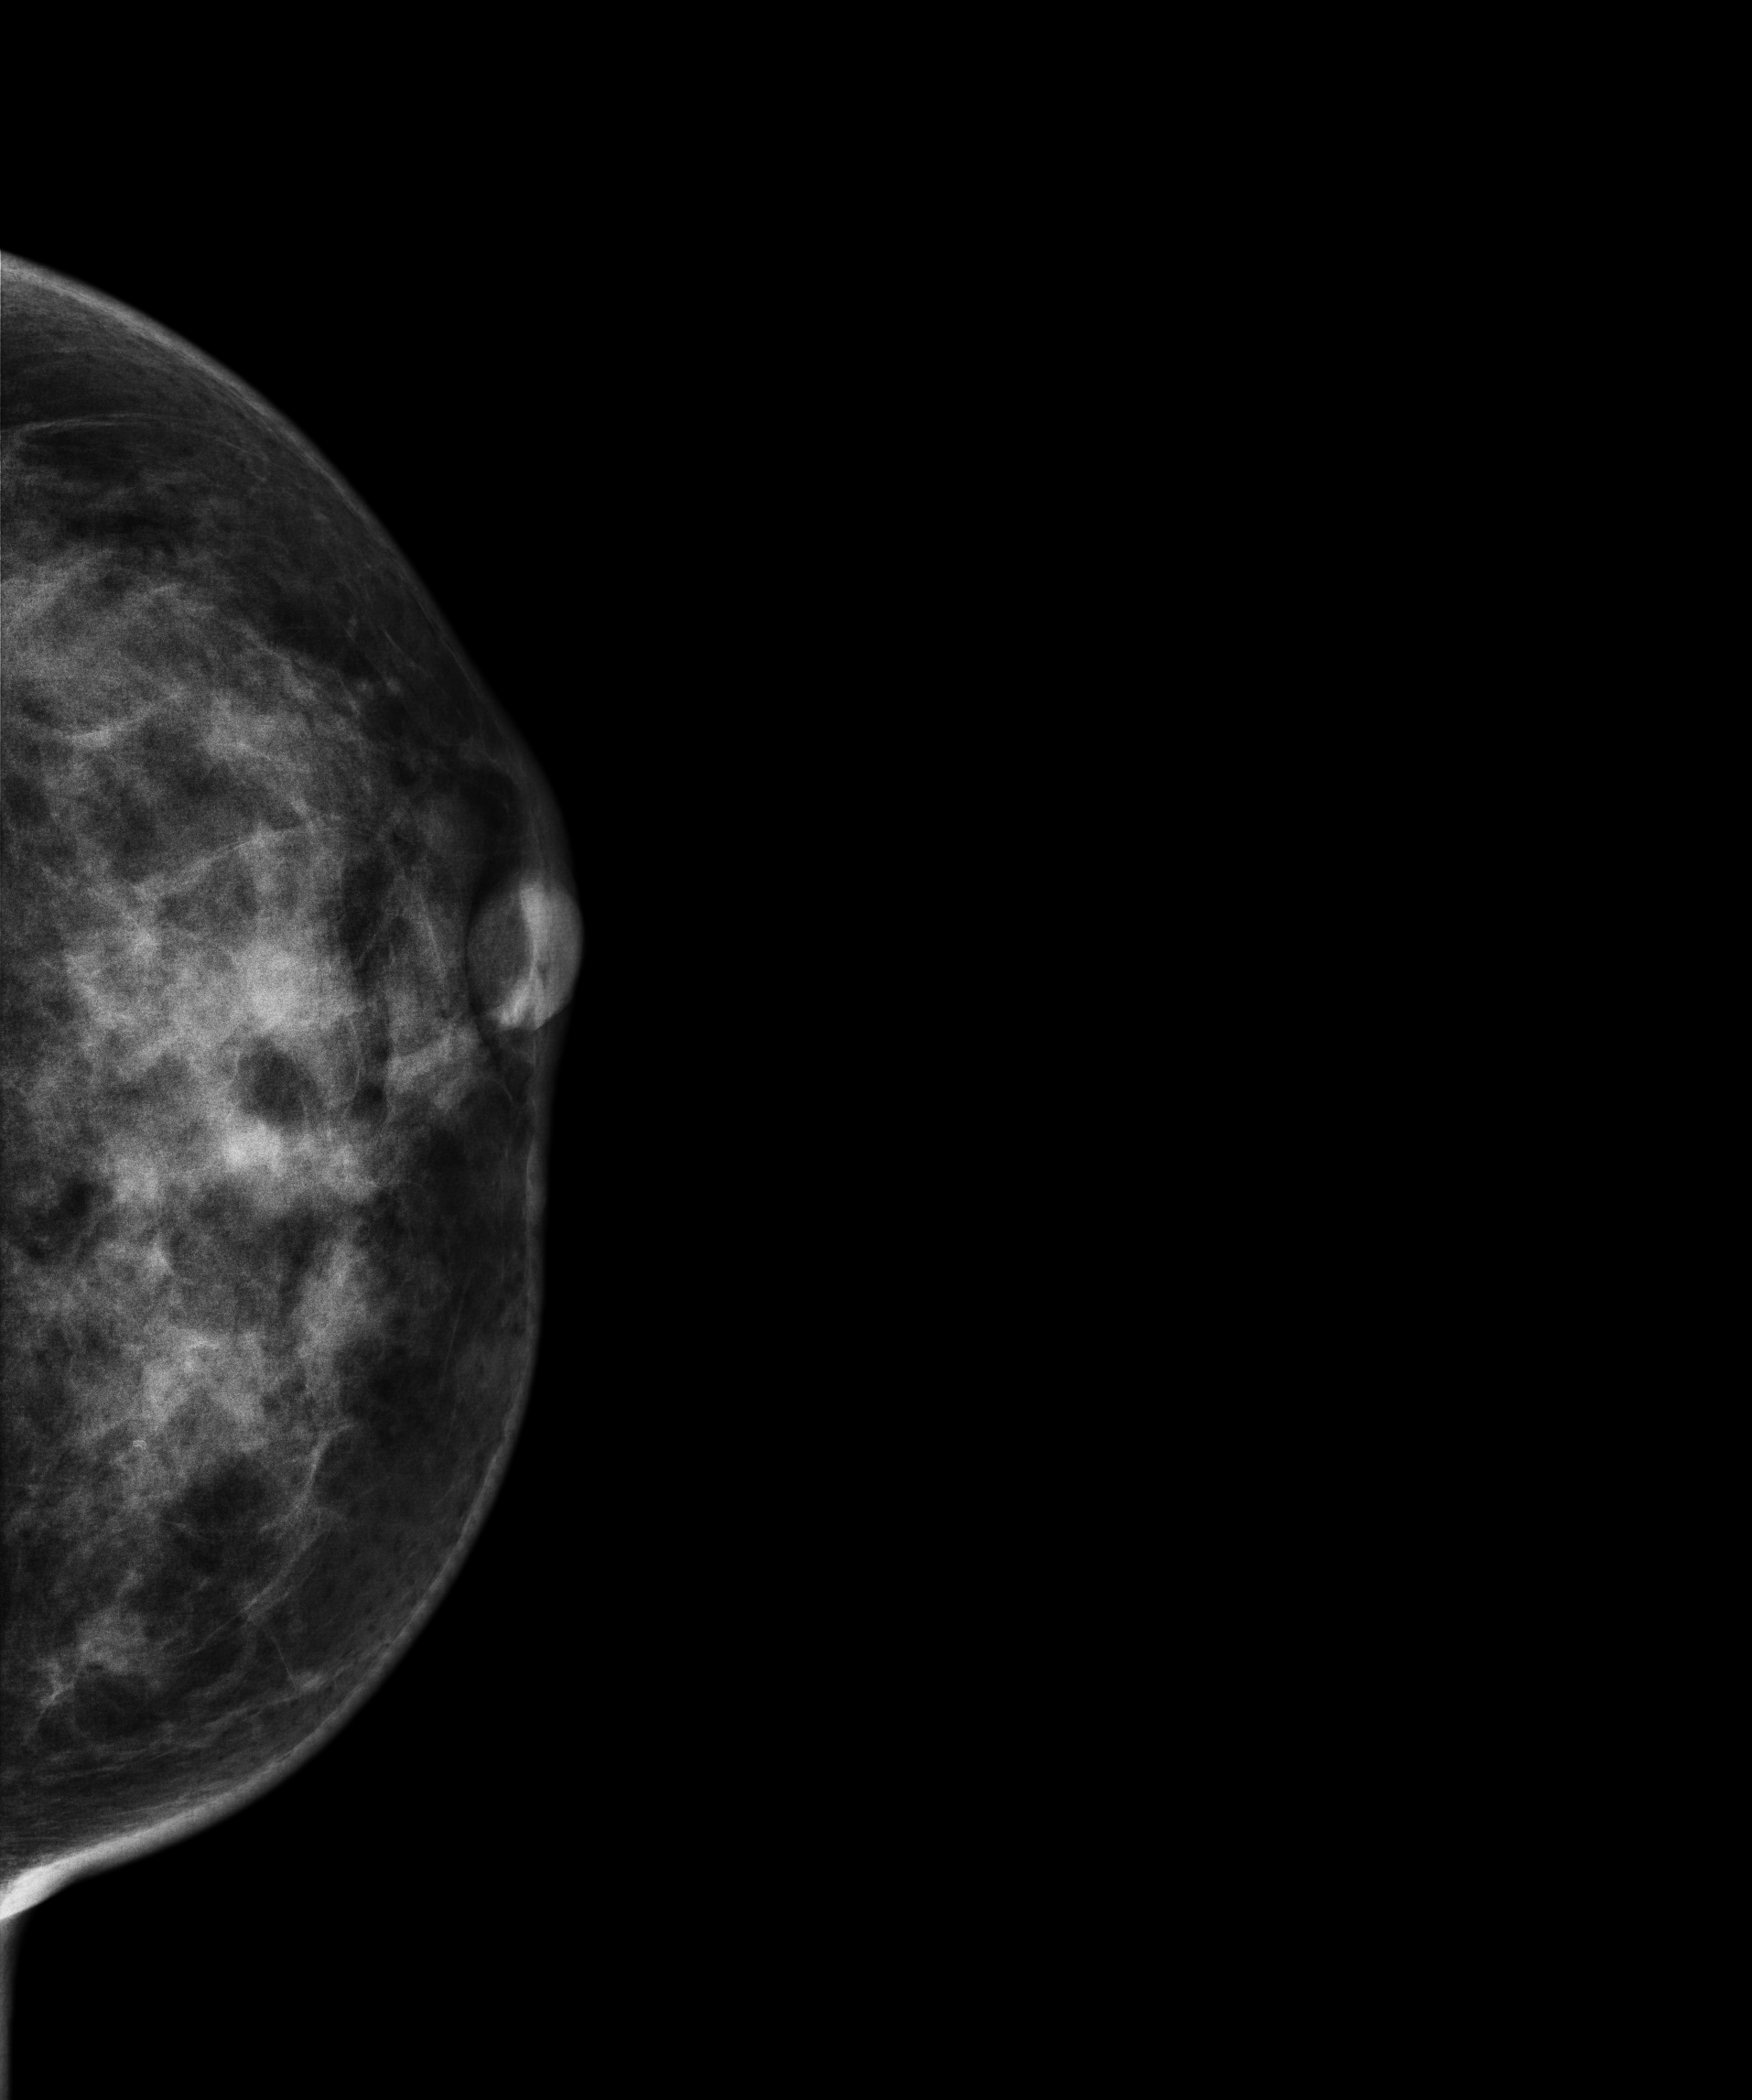
Mammogram — left cranio-caudal. 43 y/o patient.
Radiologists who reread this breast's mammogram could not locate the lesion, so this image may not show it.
This breast has a mass, biopsy-confirmed benign.